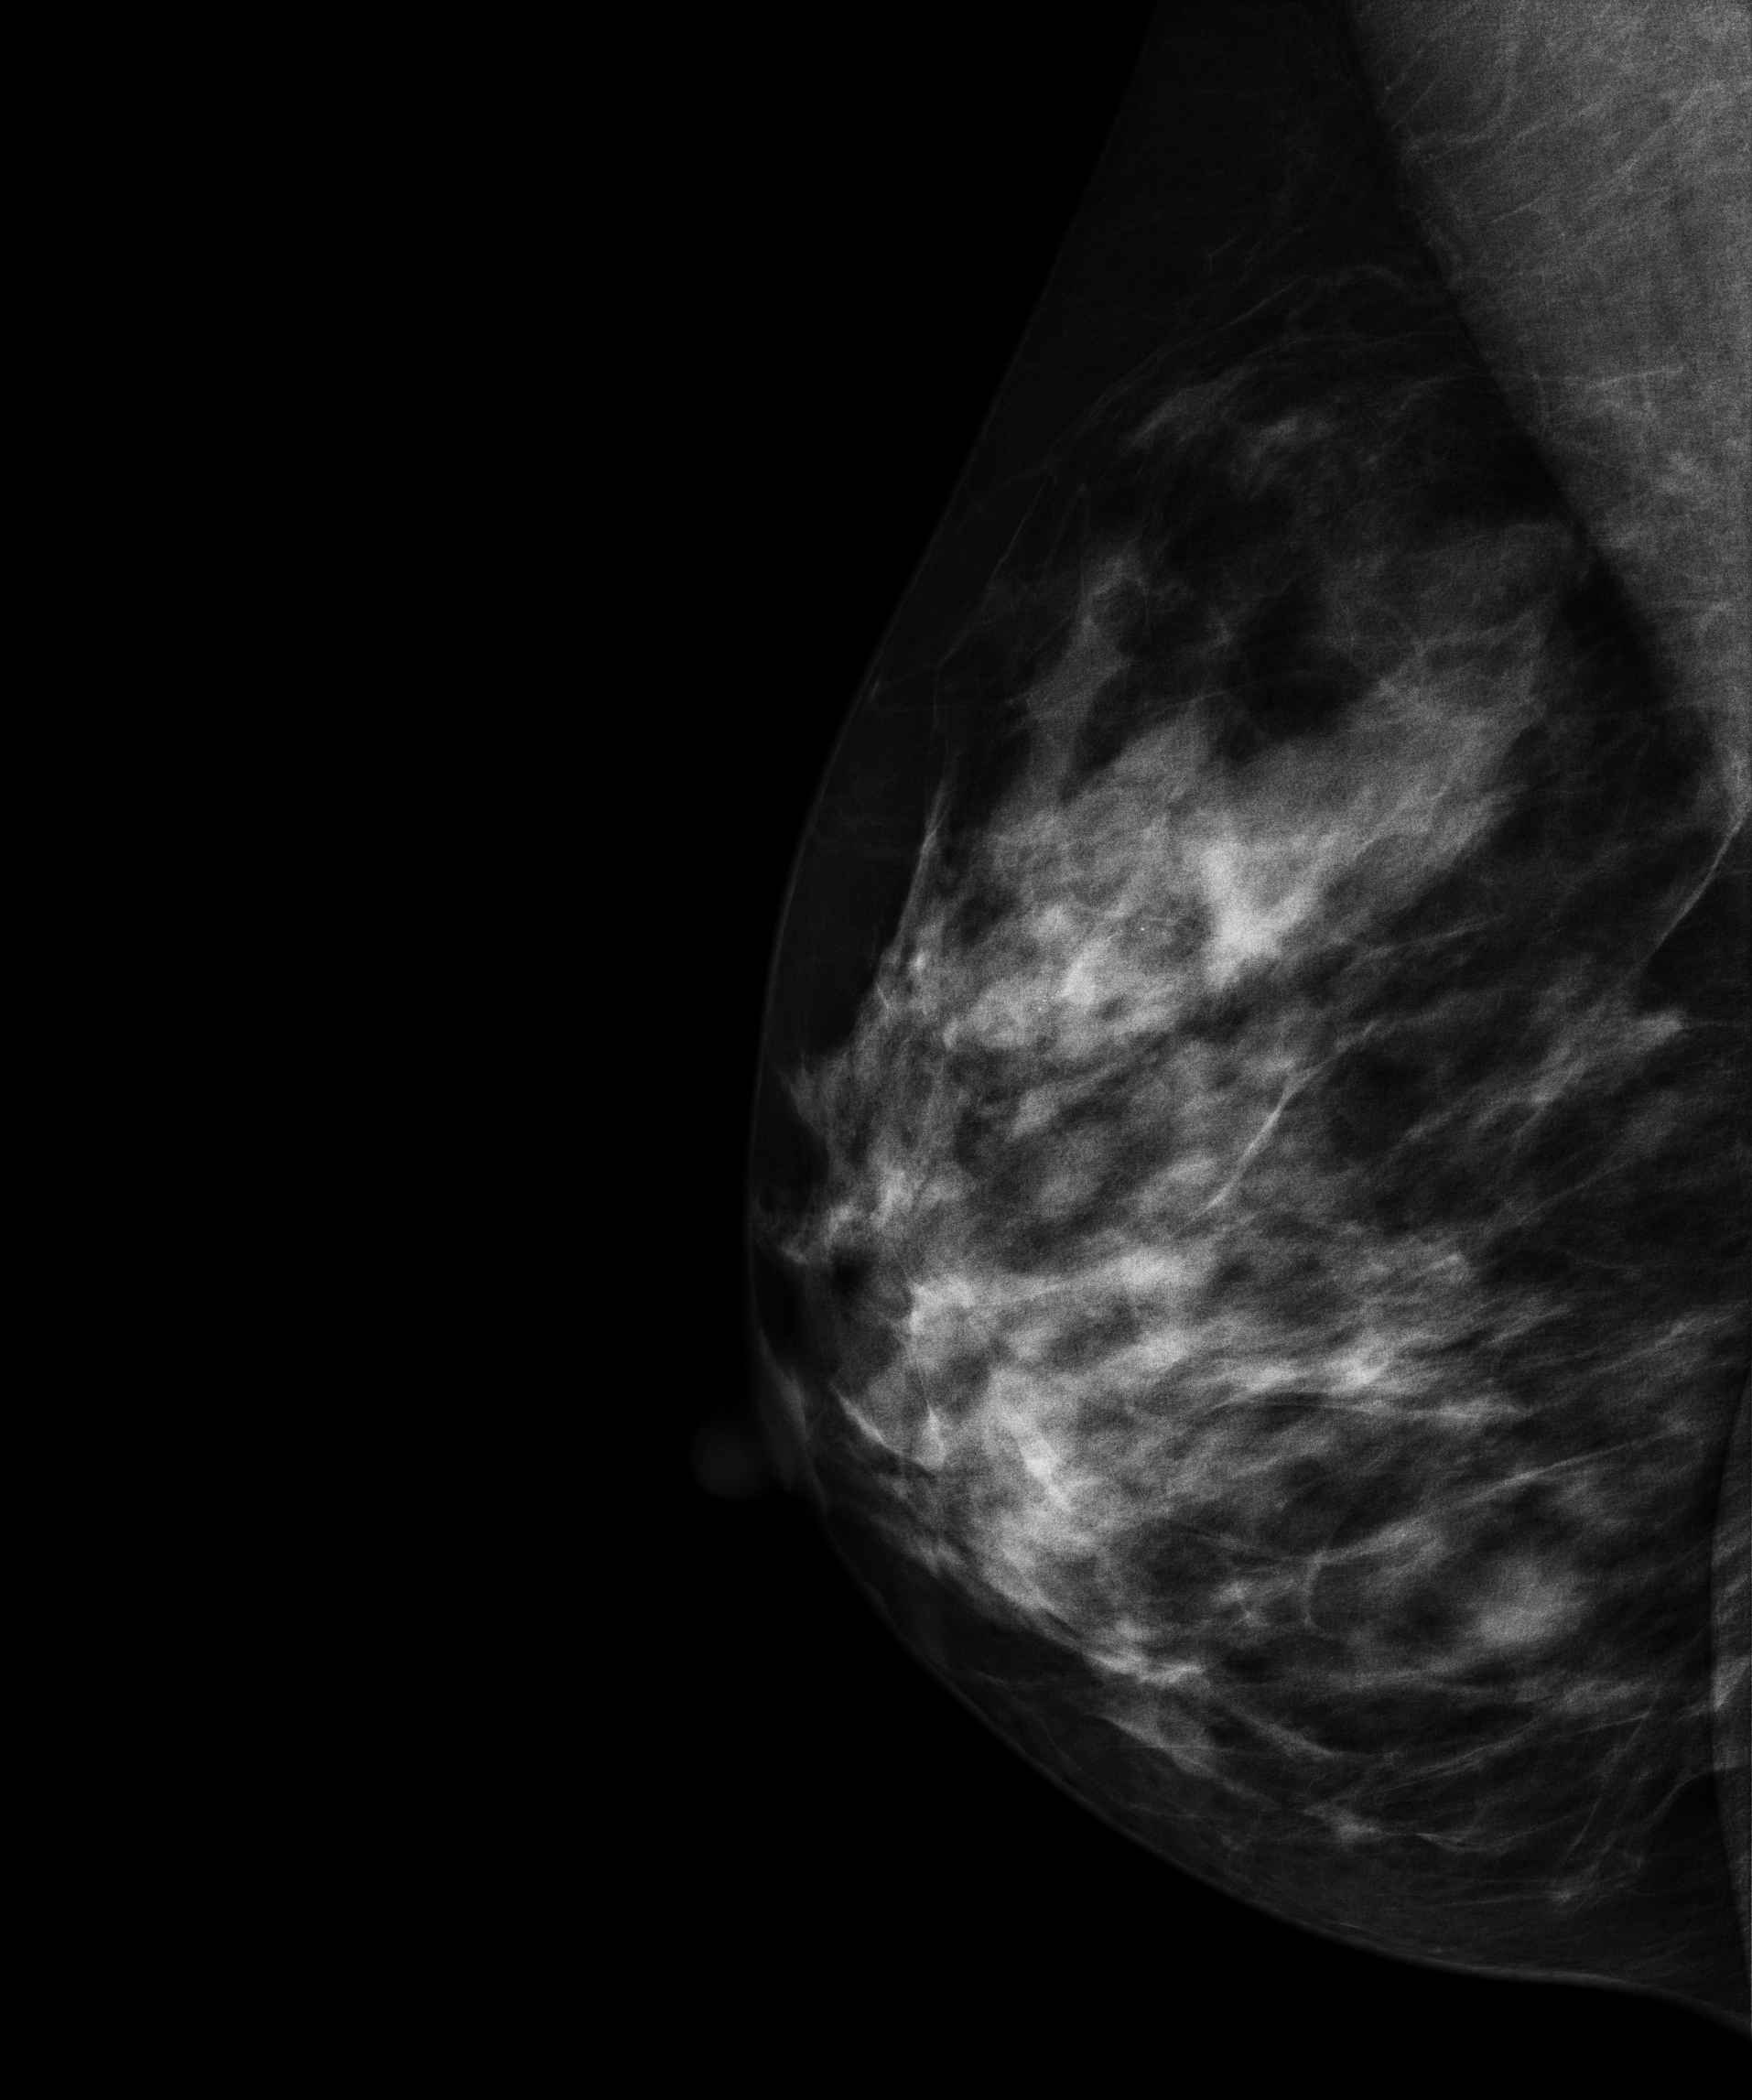
Mammogram — right medio-lateral oblique. 40-year-old patient.
Contralateral breast — no documented abnormality on this side.